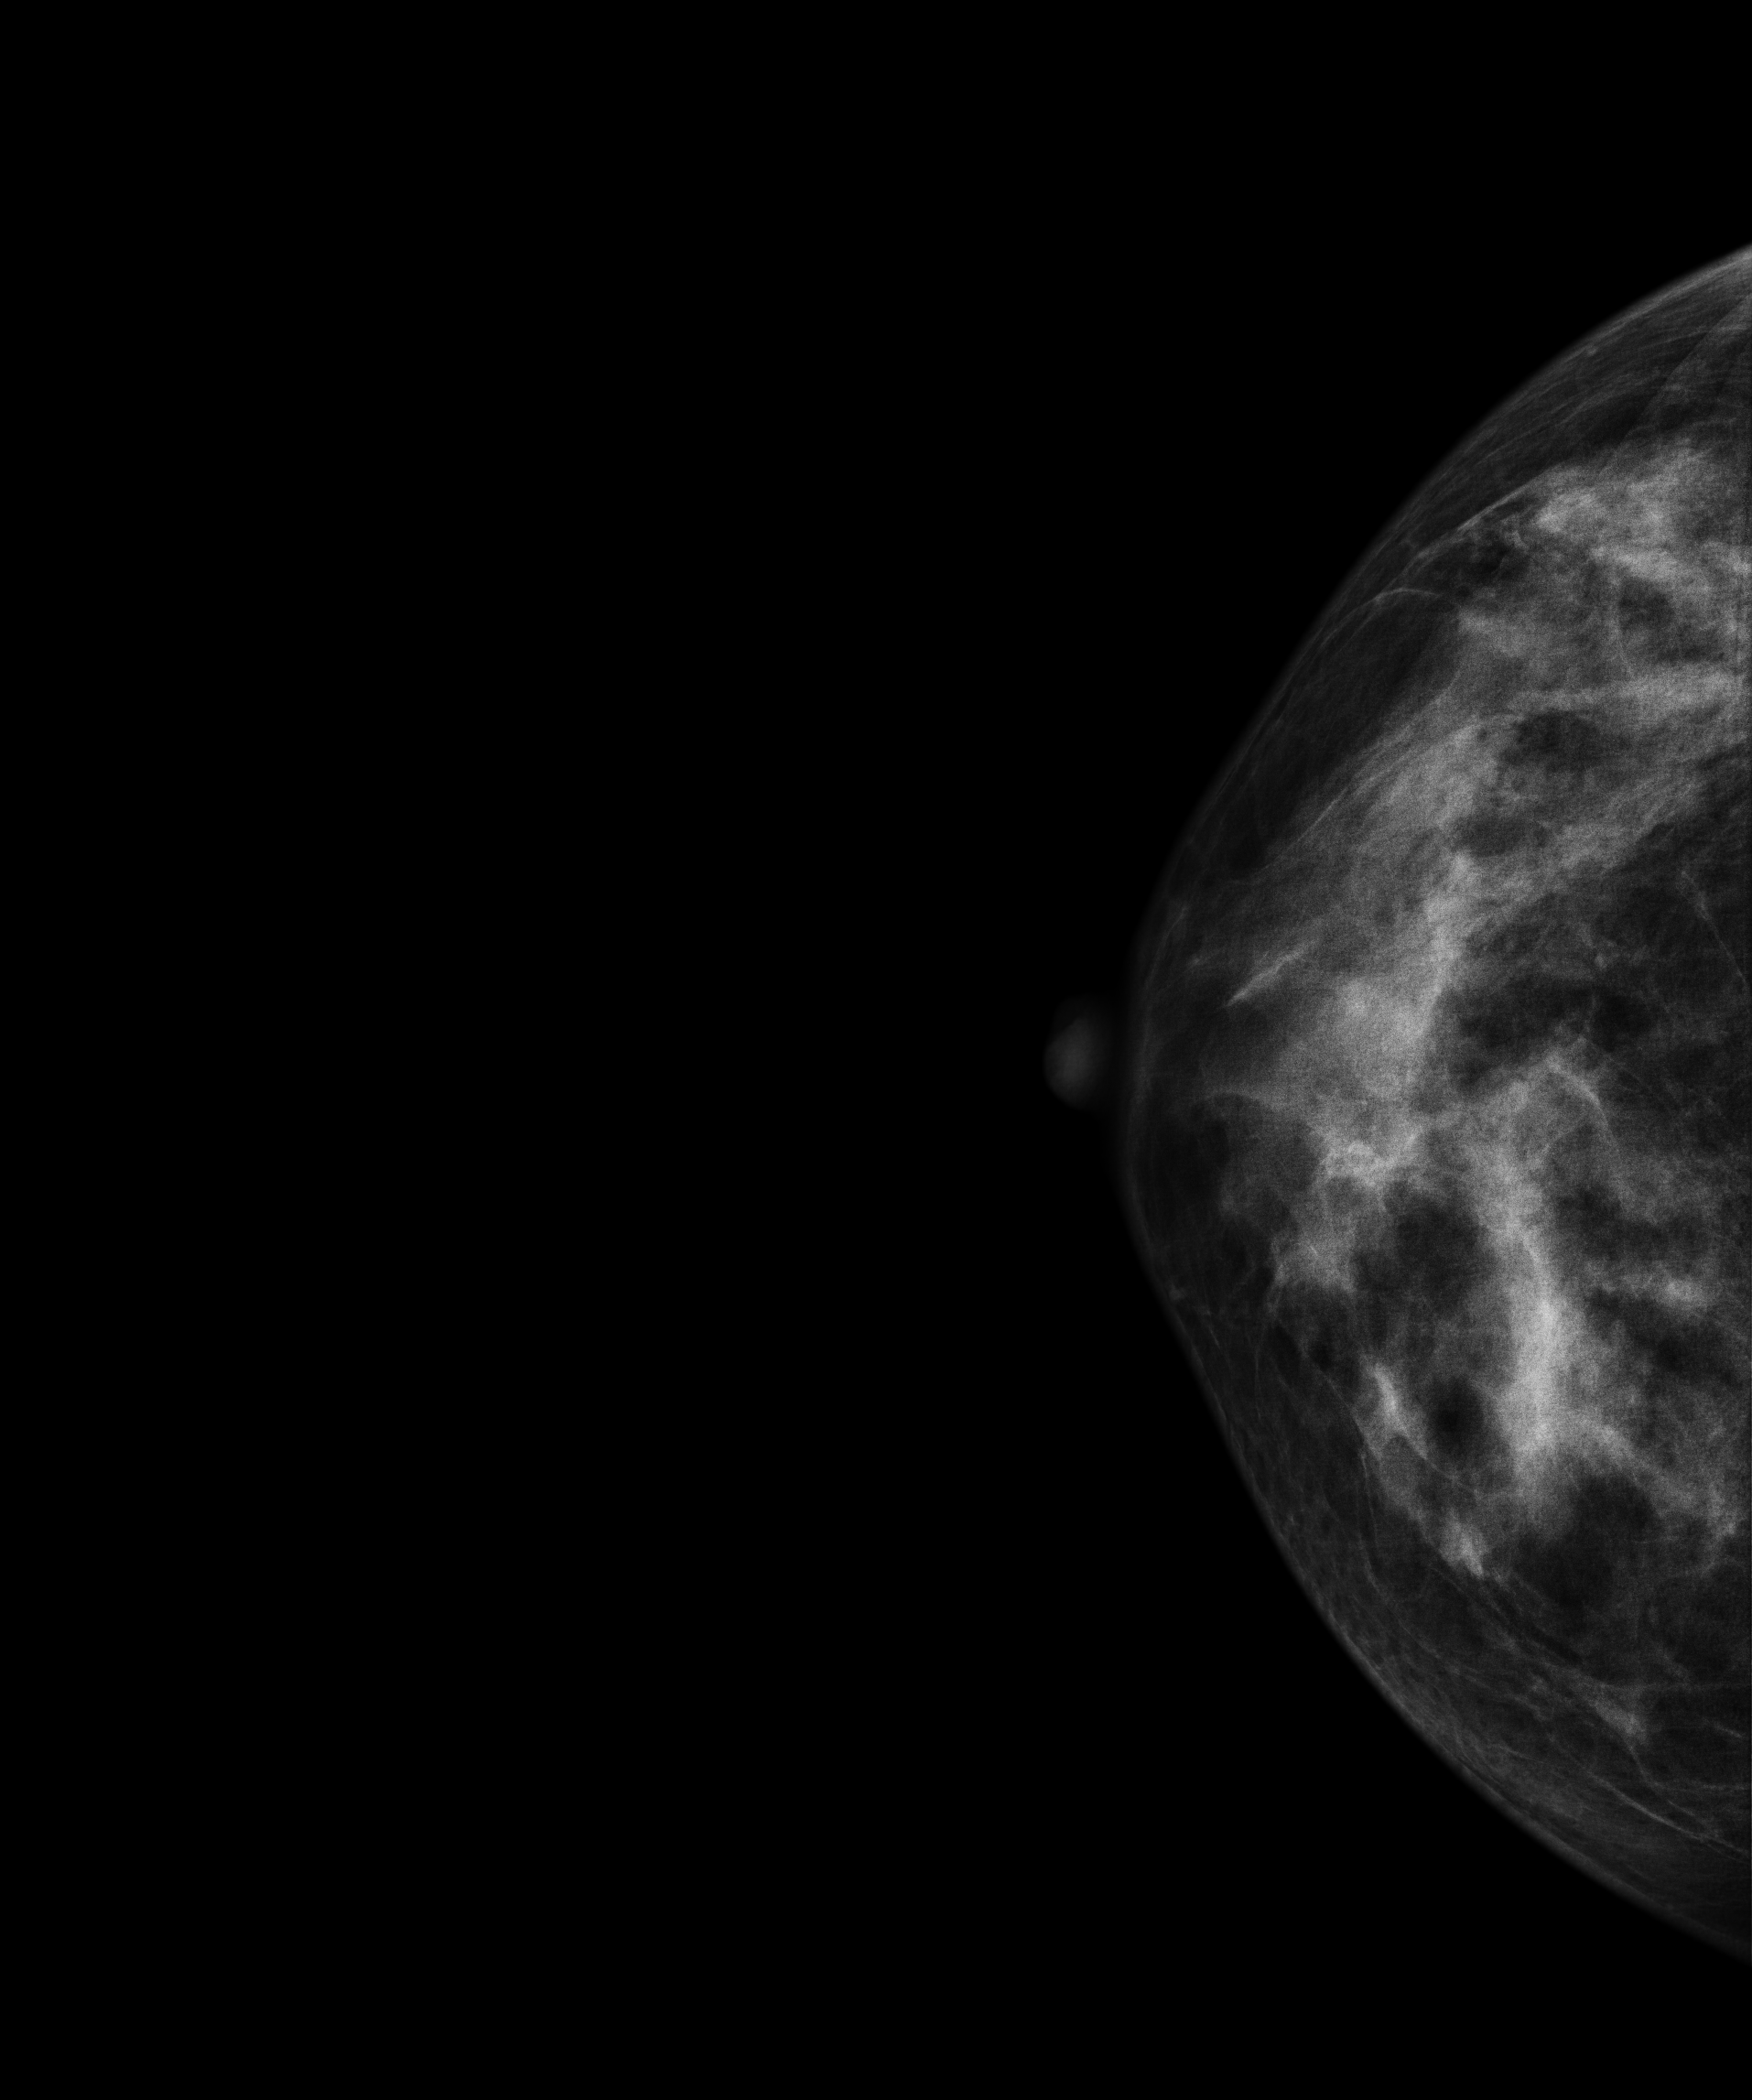
Cranio-caudal mammogram of the right breast. 51 y/o patient.
Contralateral breast — no documented abnormality on this side.